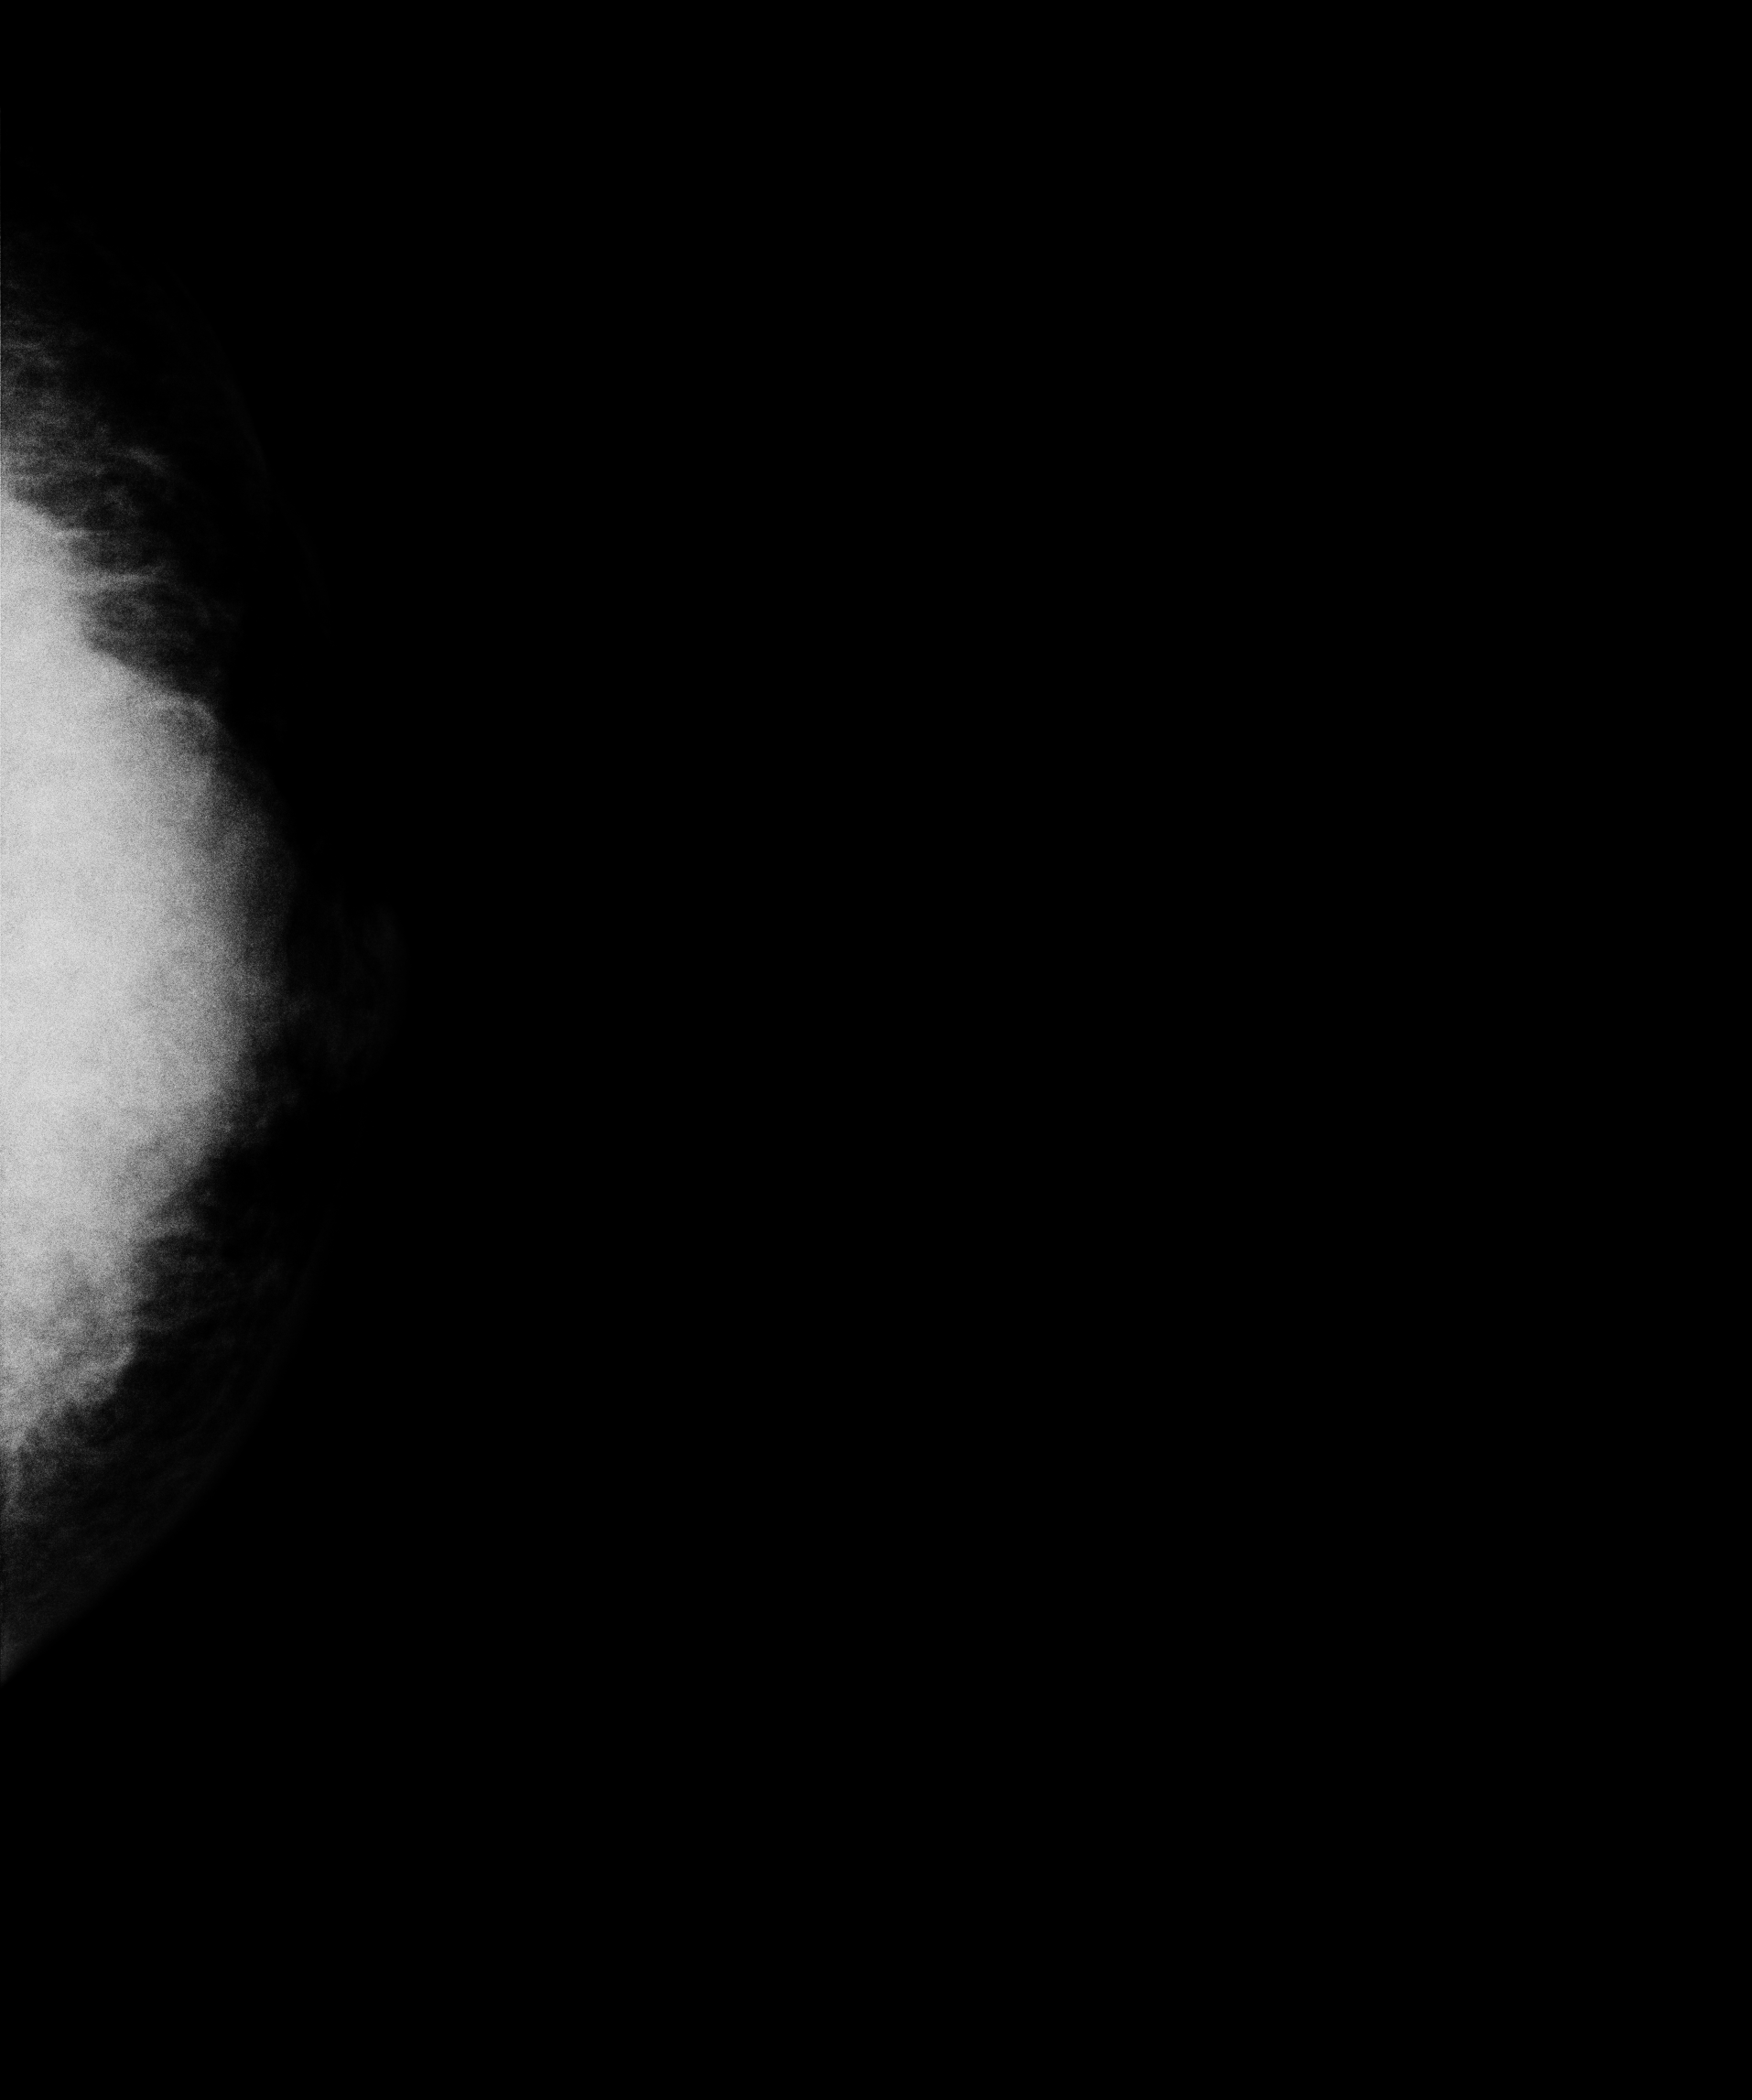
Mammogram — left cranio-caudal. 47 y/o patient.
This breast has a mass, biopsy-confirmed malignant.